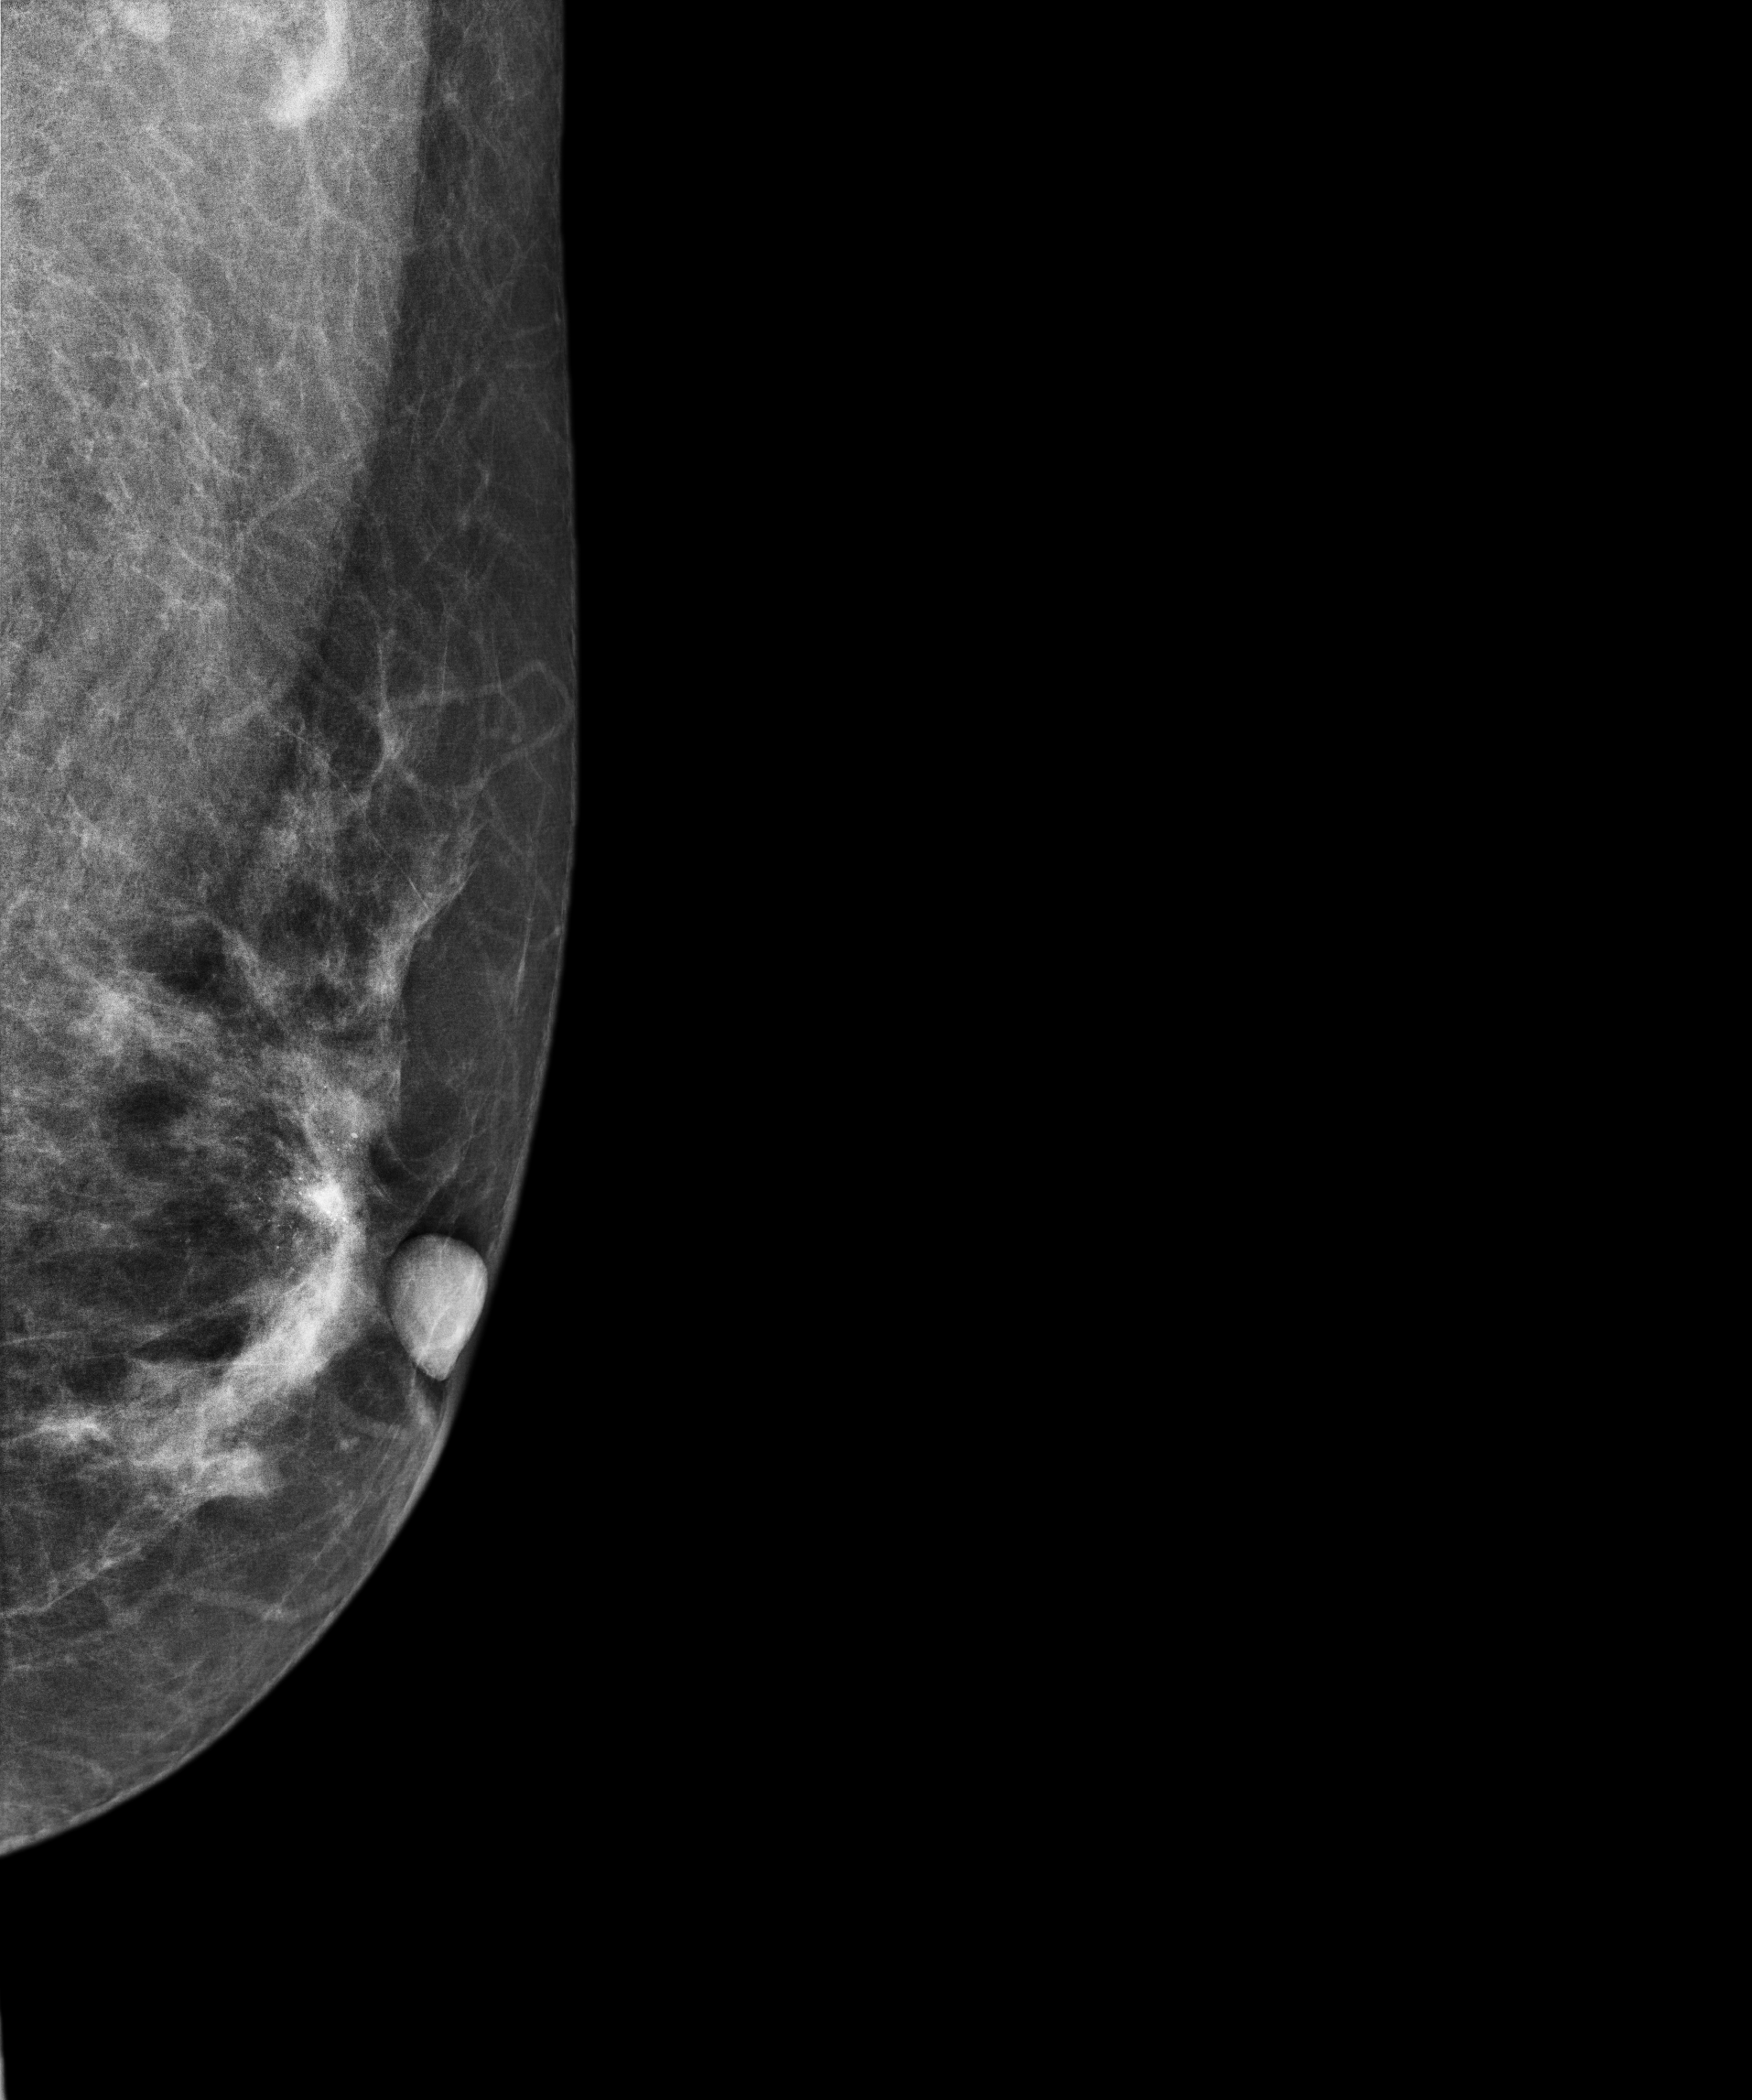
Mammogram — left medio-lateral oblique. Patient age 45.
This breast has a mass and calcifications, histologically confirmed benign.